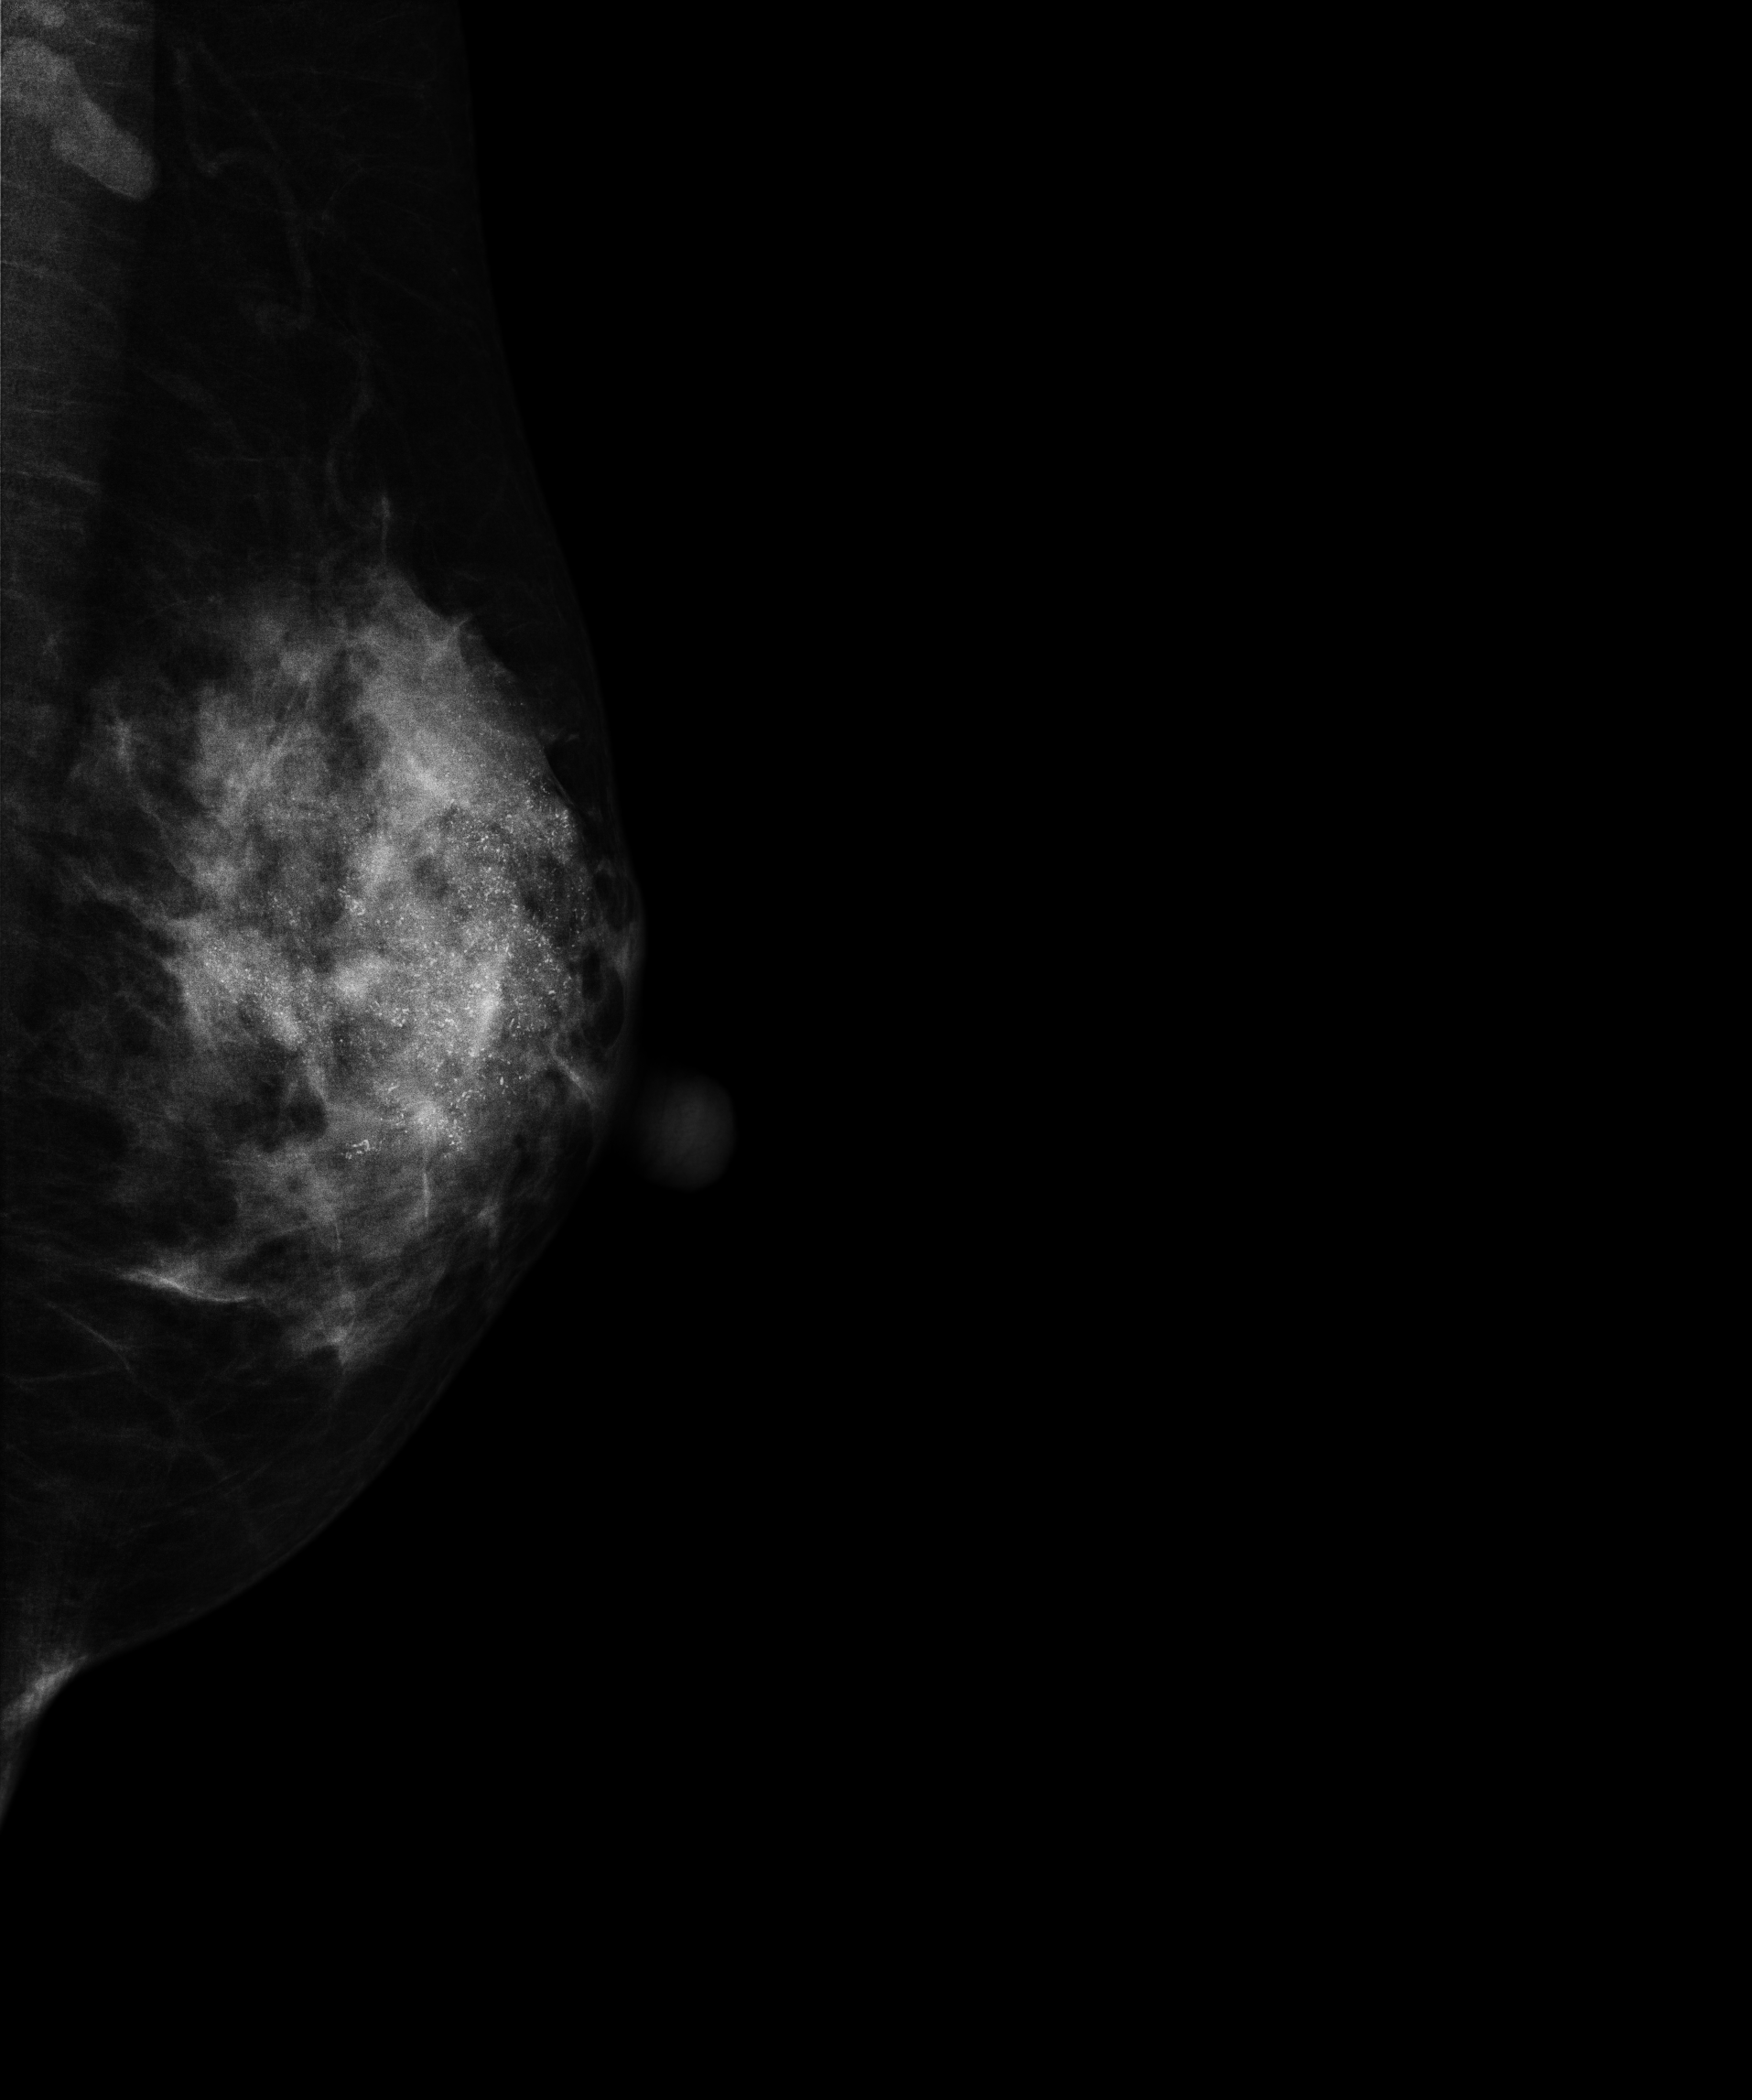
Left-breast mammogram, medio-lateral oblique. 46 y/o patient.
This breast has calcifications, biopsy-proven malignant.